Right-breast mammogram, MLO. Patient age 46.
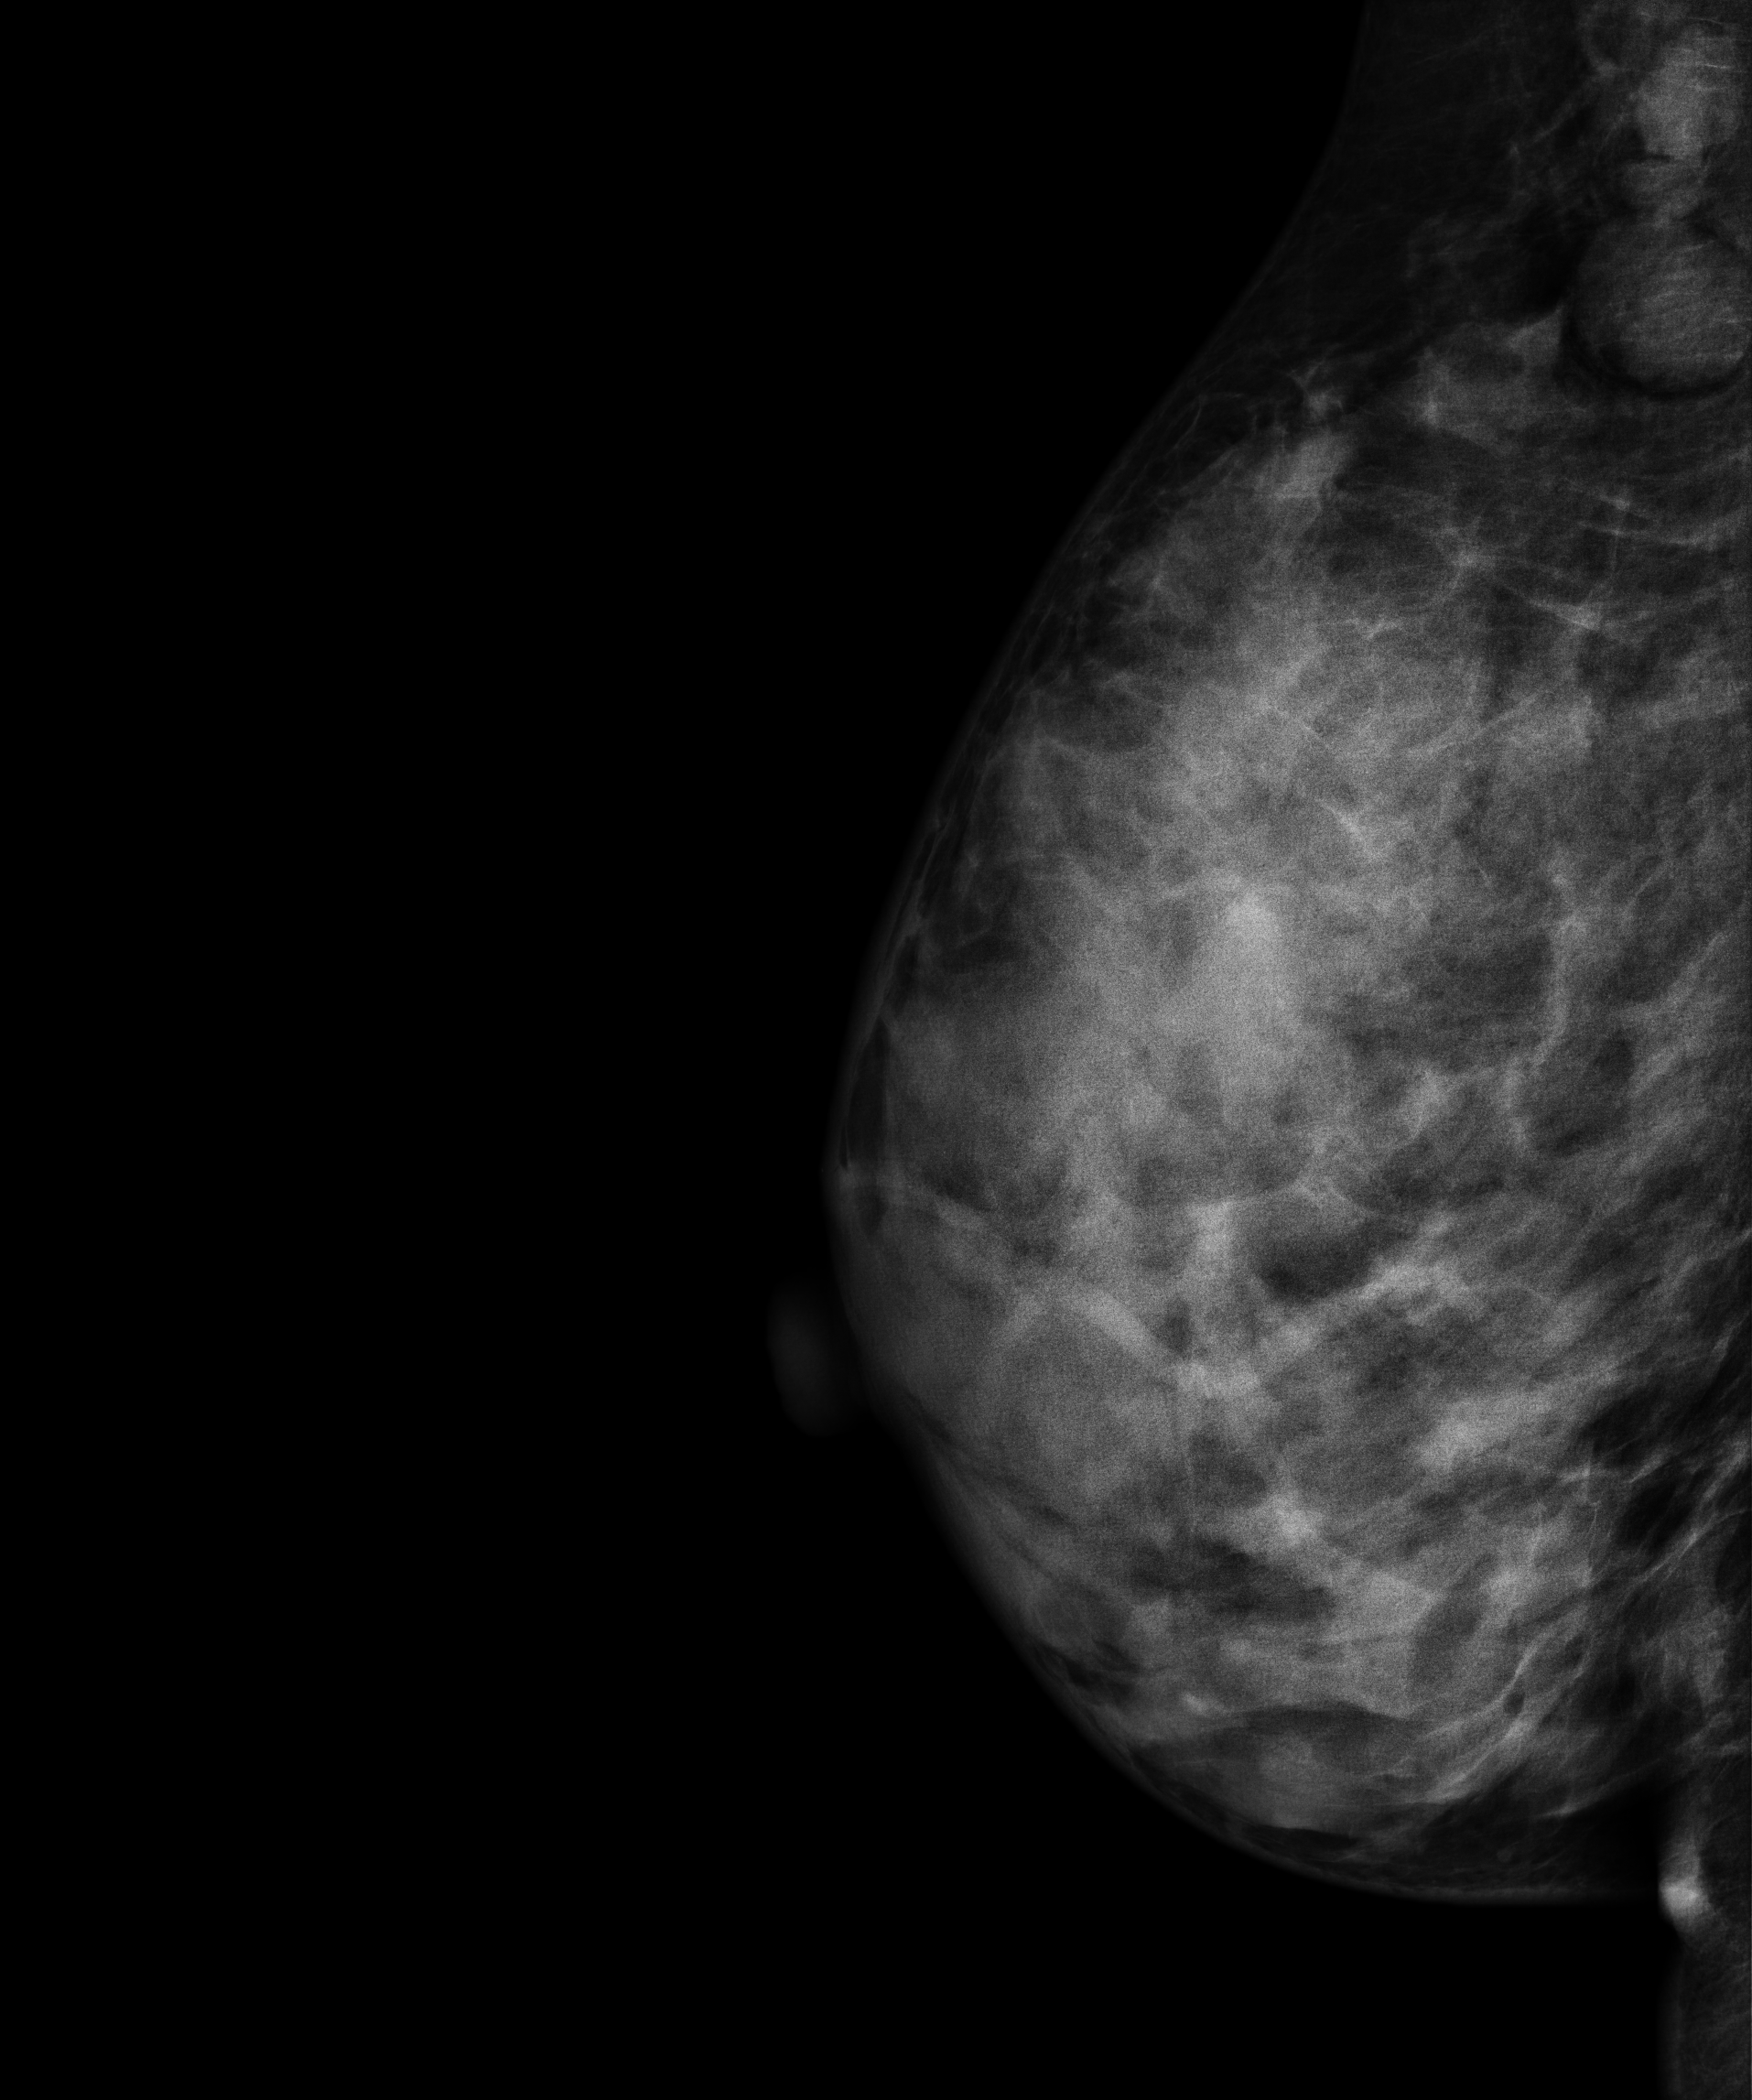
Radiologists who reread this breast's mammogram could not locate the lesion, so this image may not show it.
This breast has a mass, histologically confirmed benign.